Mammogram — left MLO. Patient age 51.
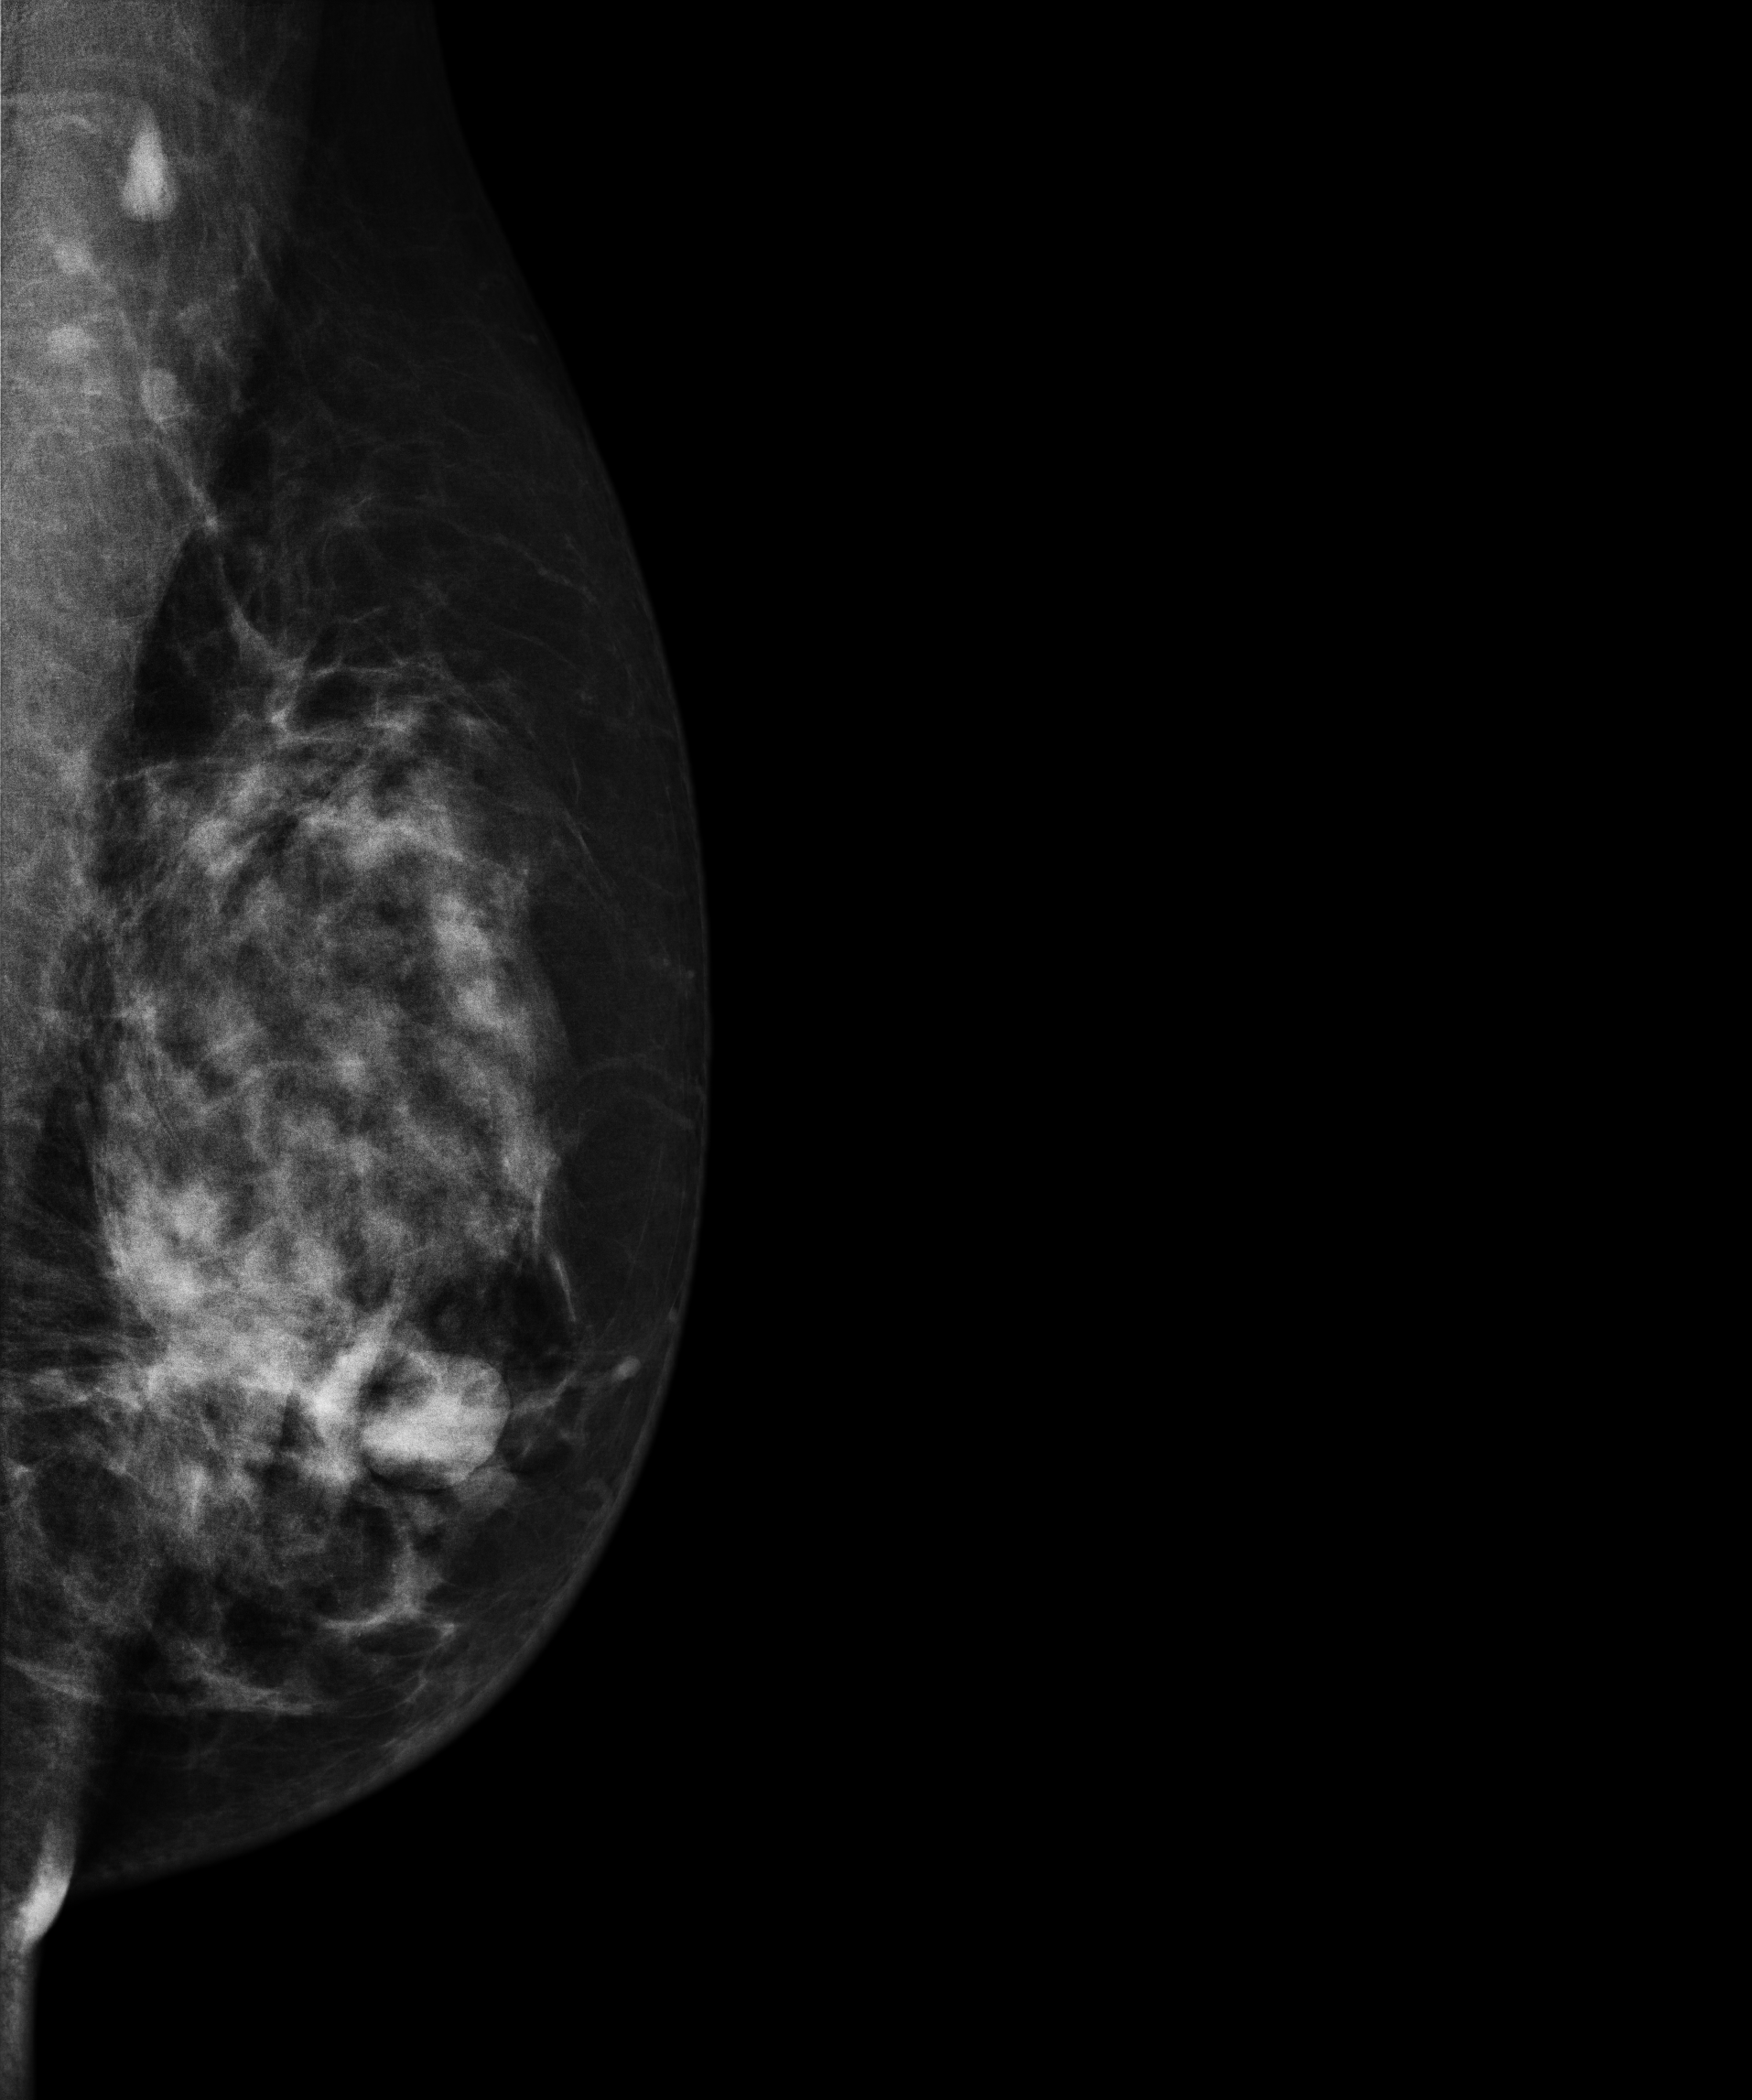
This breast has a mass and calcifications, histologically confirmed malignant.